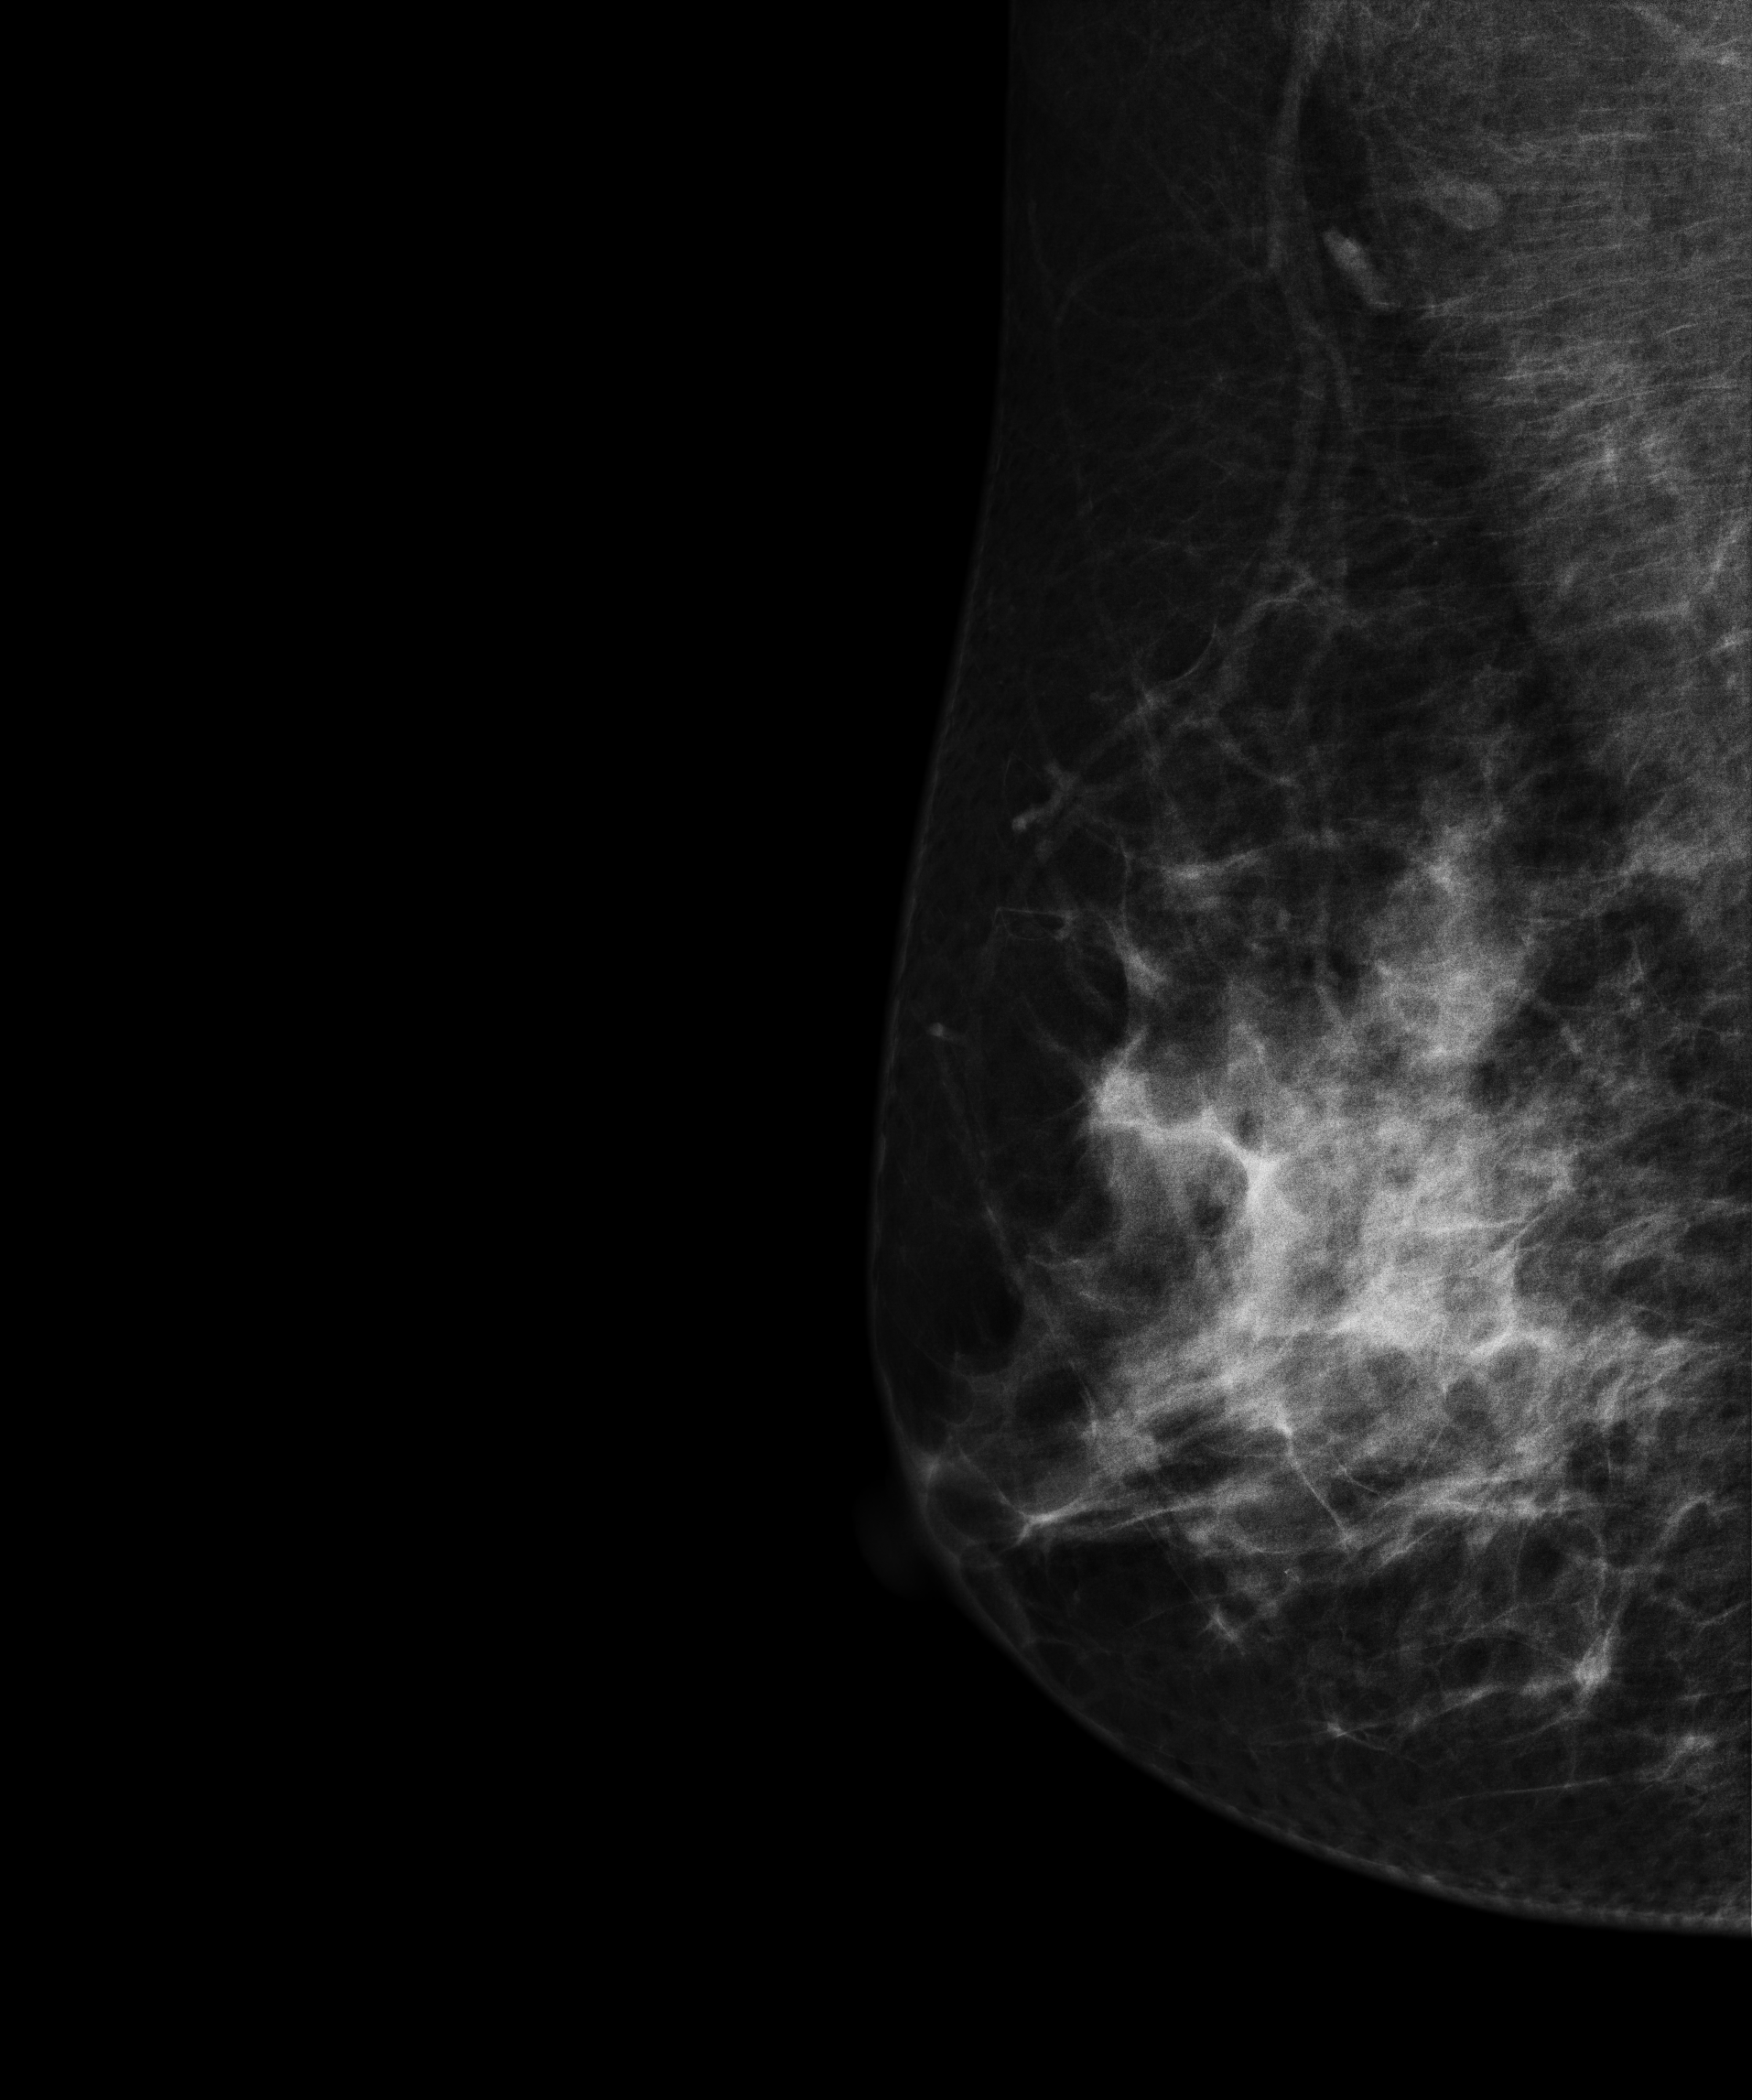
Mammogram, right breast, medio-lateral oblique view. 40-year-old patient.
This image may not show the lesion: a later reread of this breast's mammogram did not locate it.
This breast has a mass, biopsy-confirmed benign.